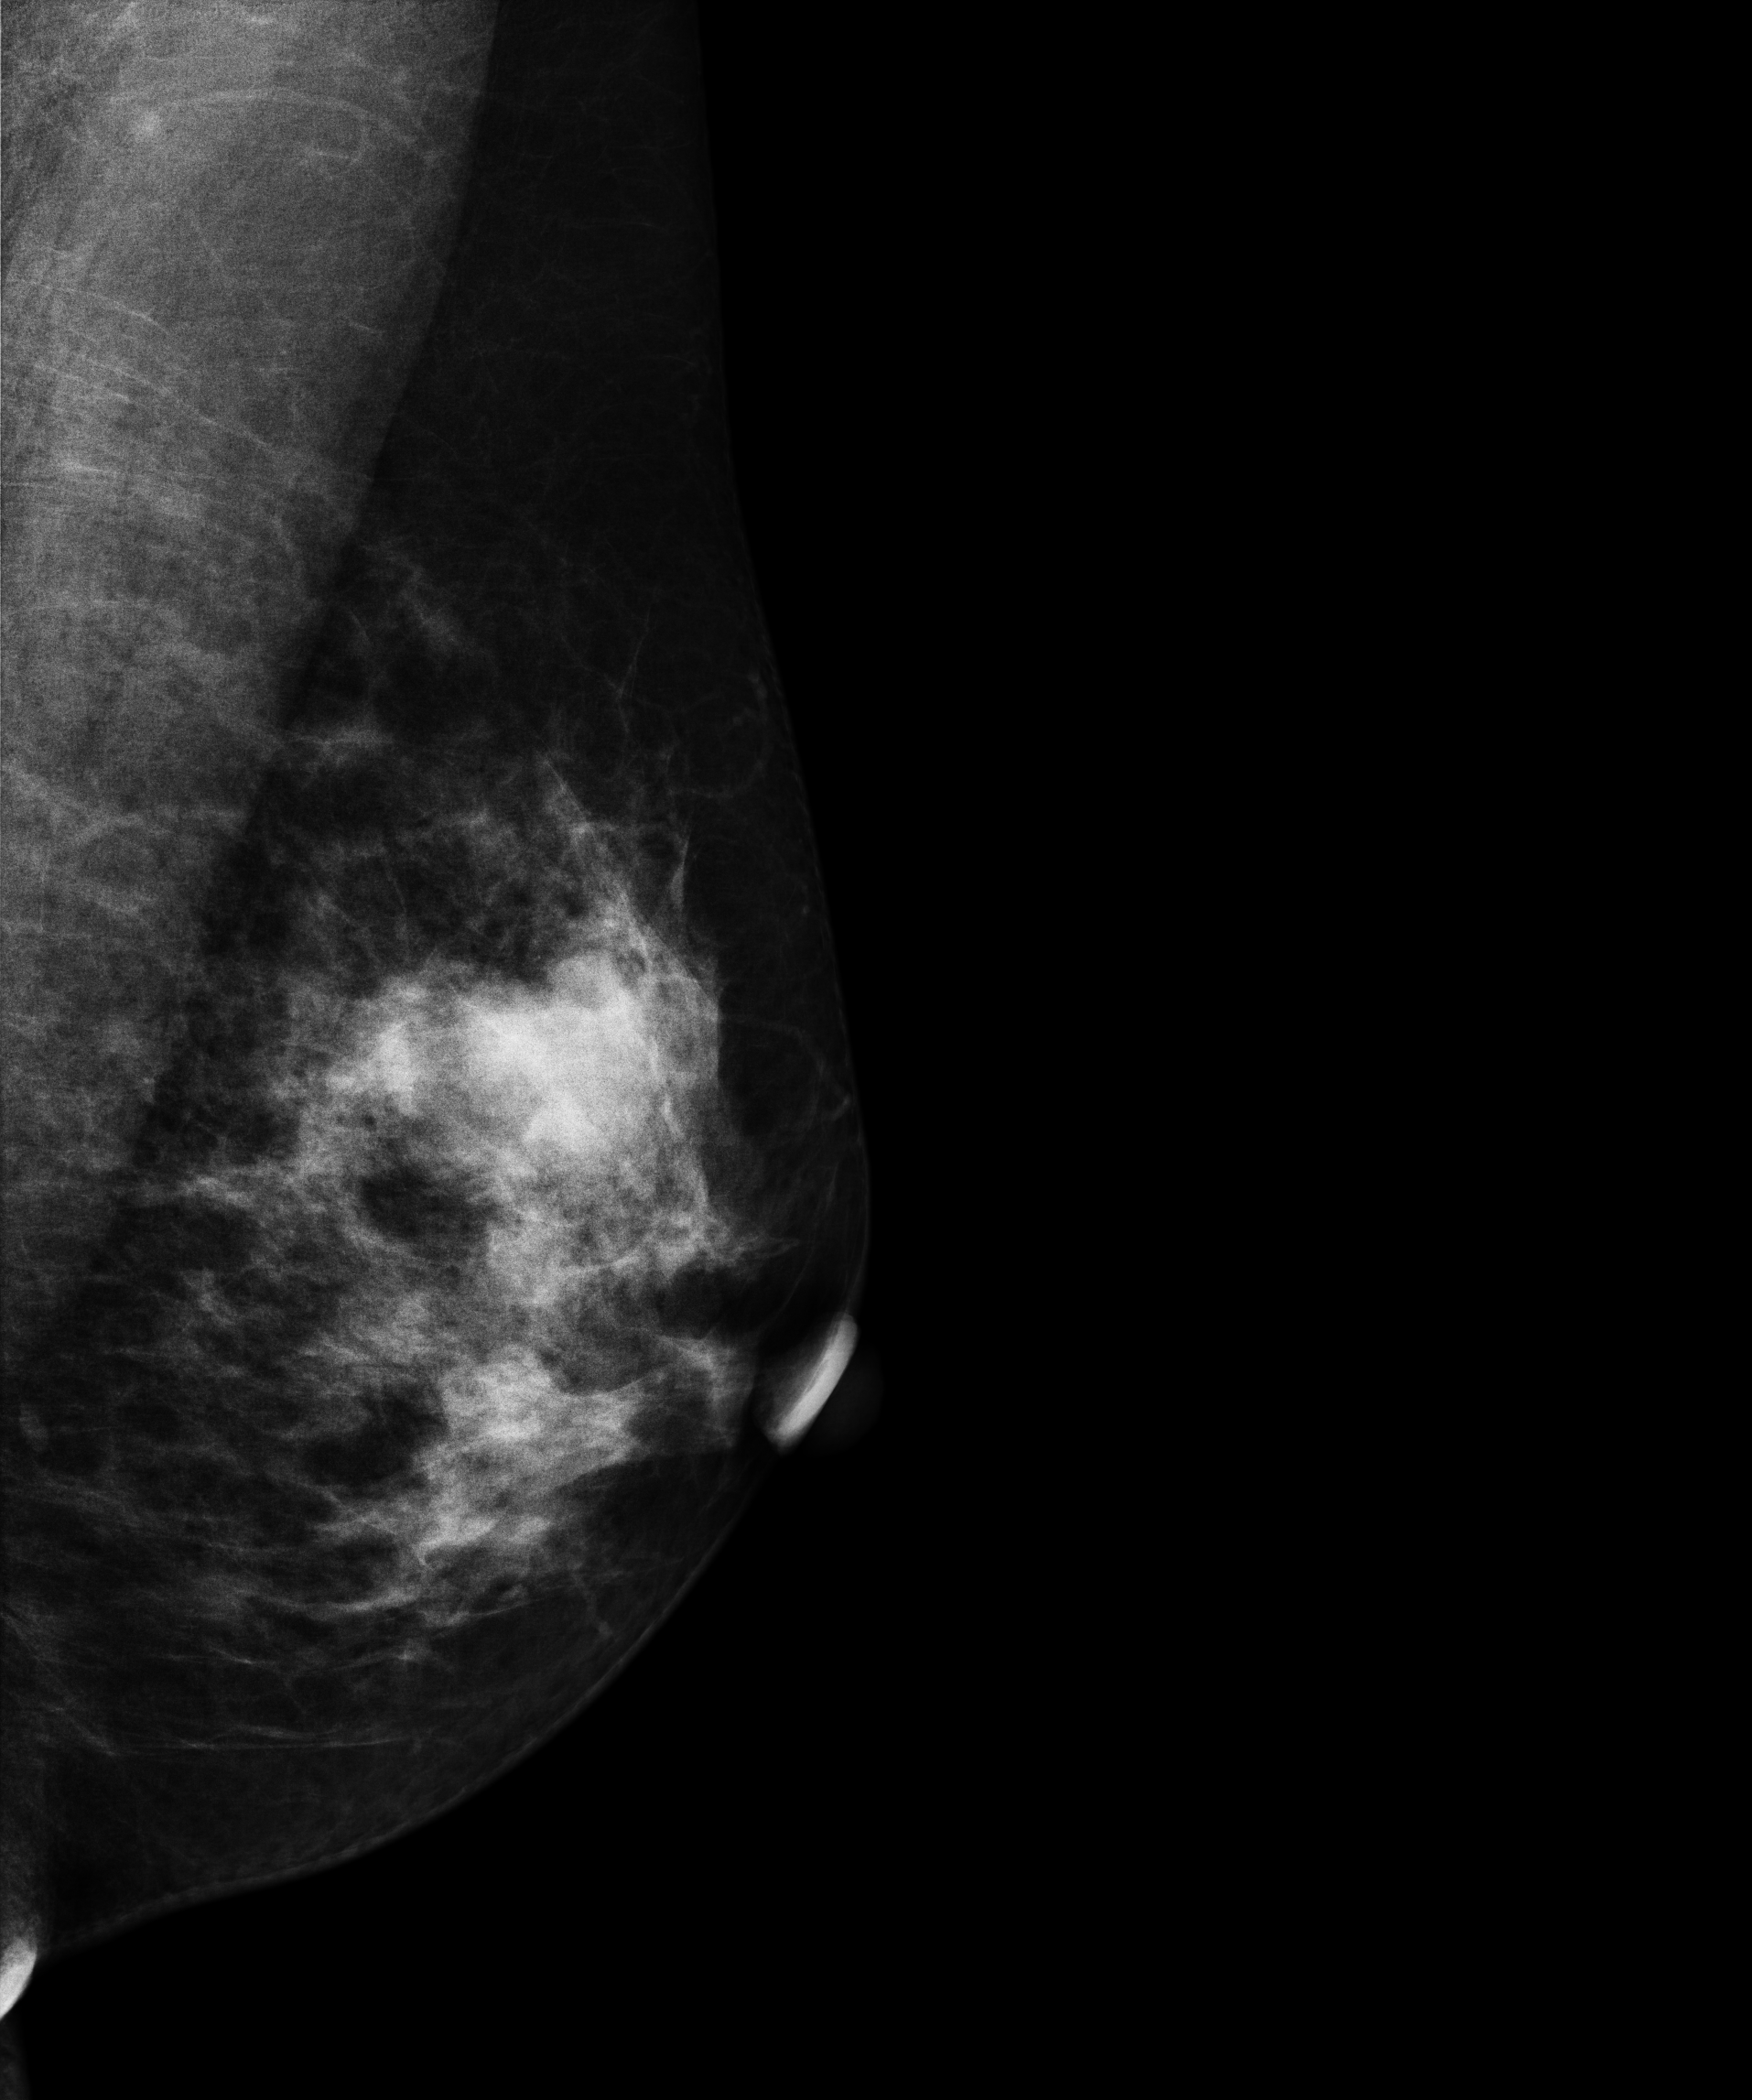
Left-breast mammogram, medio-lateral oblique. 46-year-old patient.
This breast has a mass, biopsy-proven malignant.